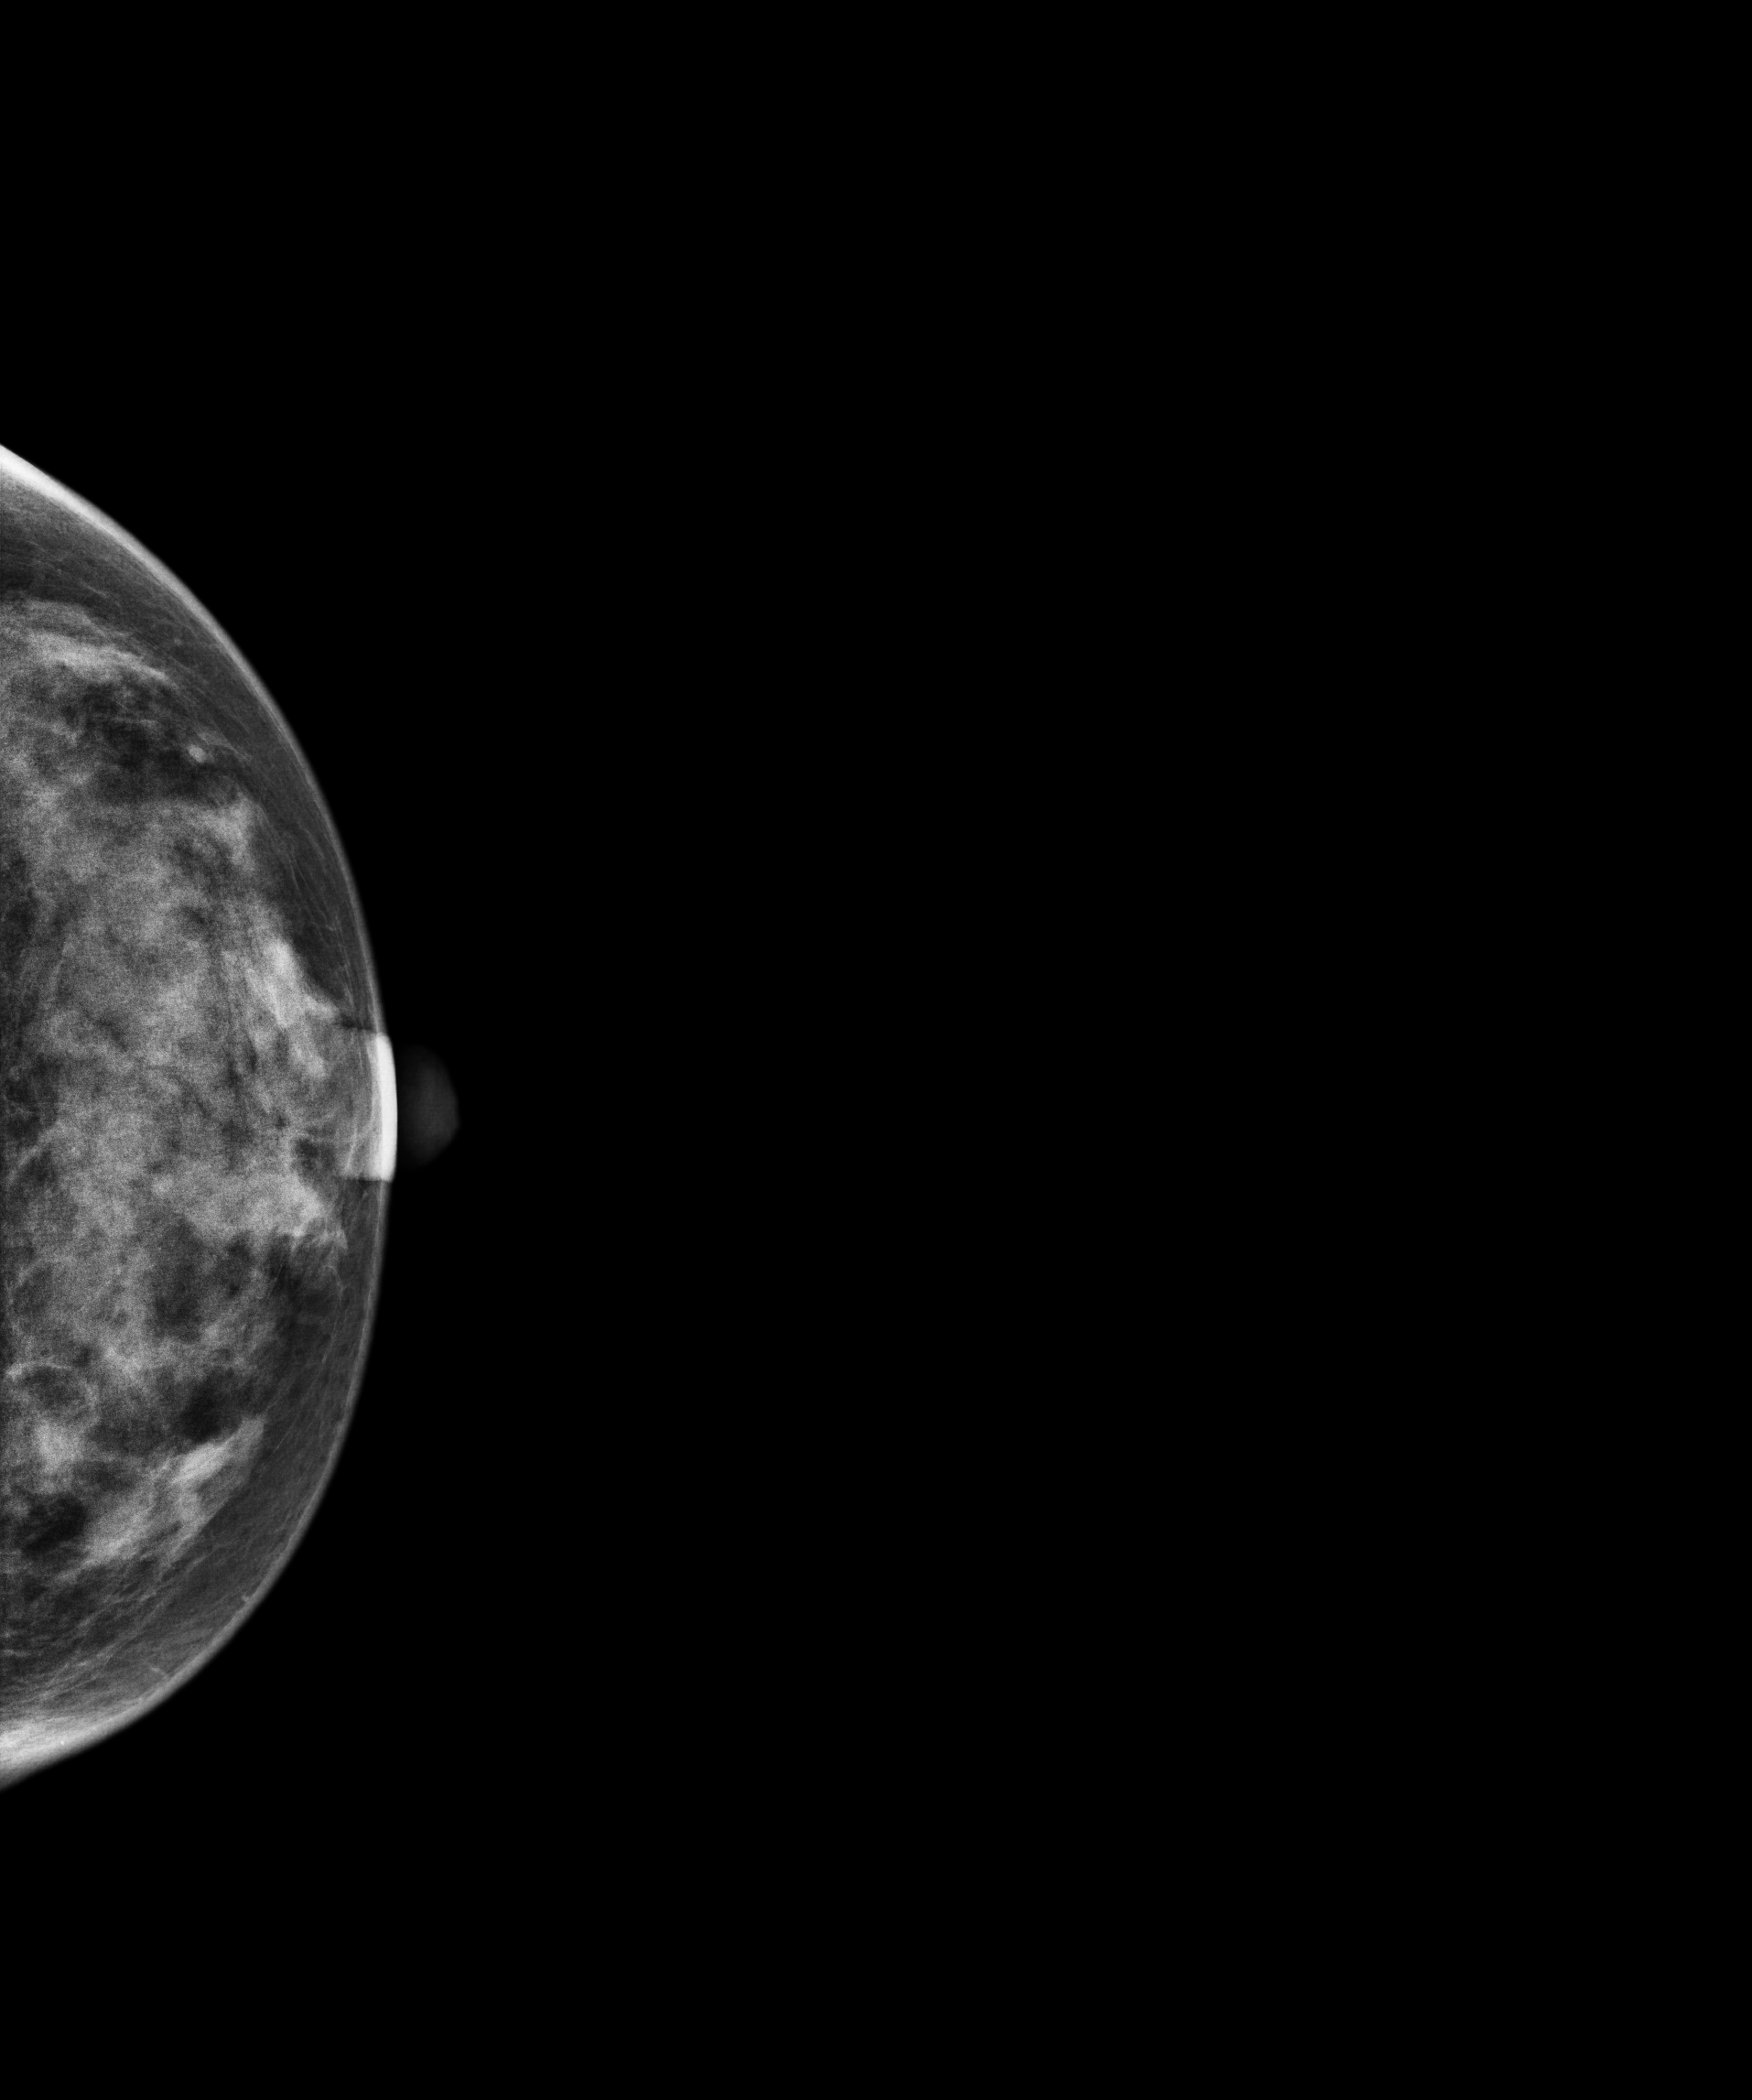
Digital mammography. Left breast, CC projection. Patient age 39.
Contralateral breast — no documented abnormality on this side.